Digital mammography. Right breast, MLO projection. Patient age 41.
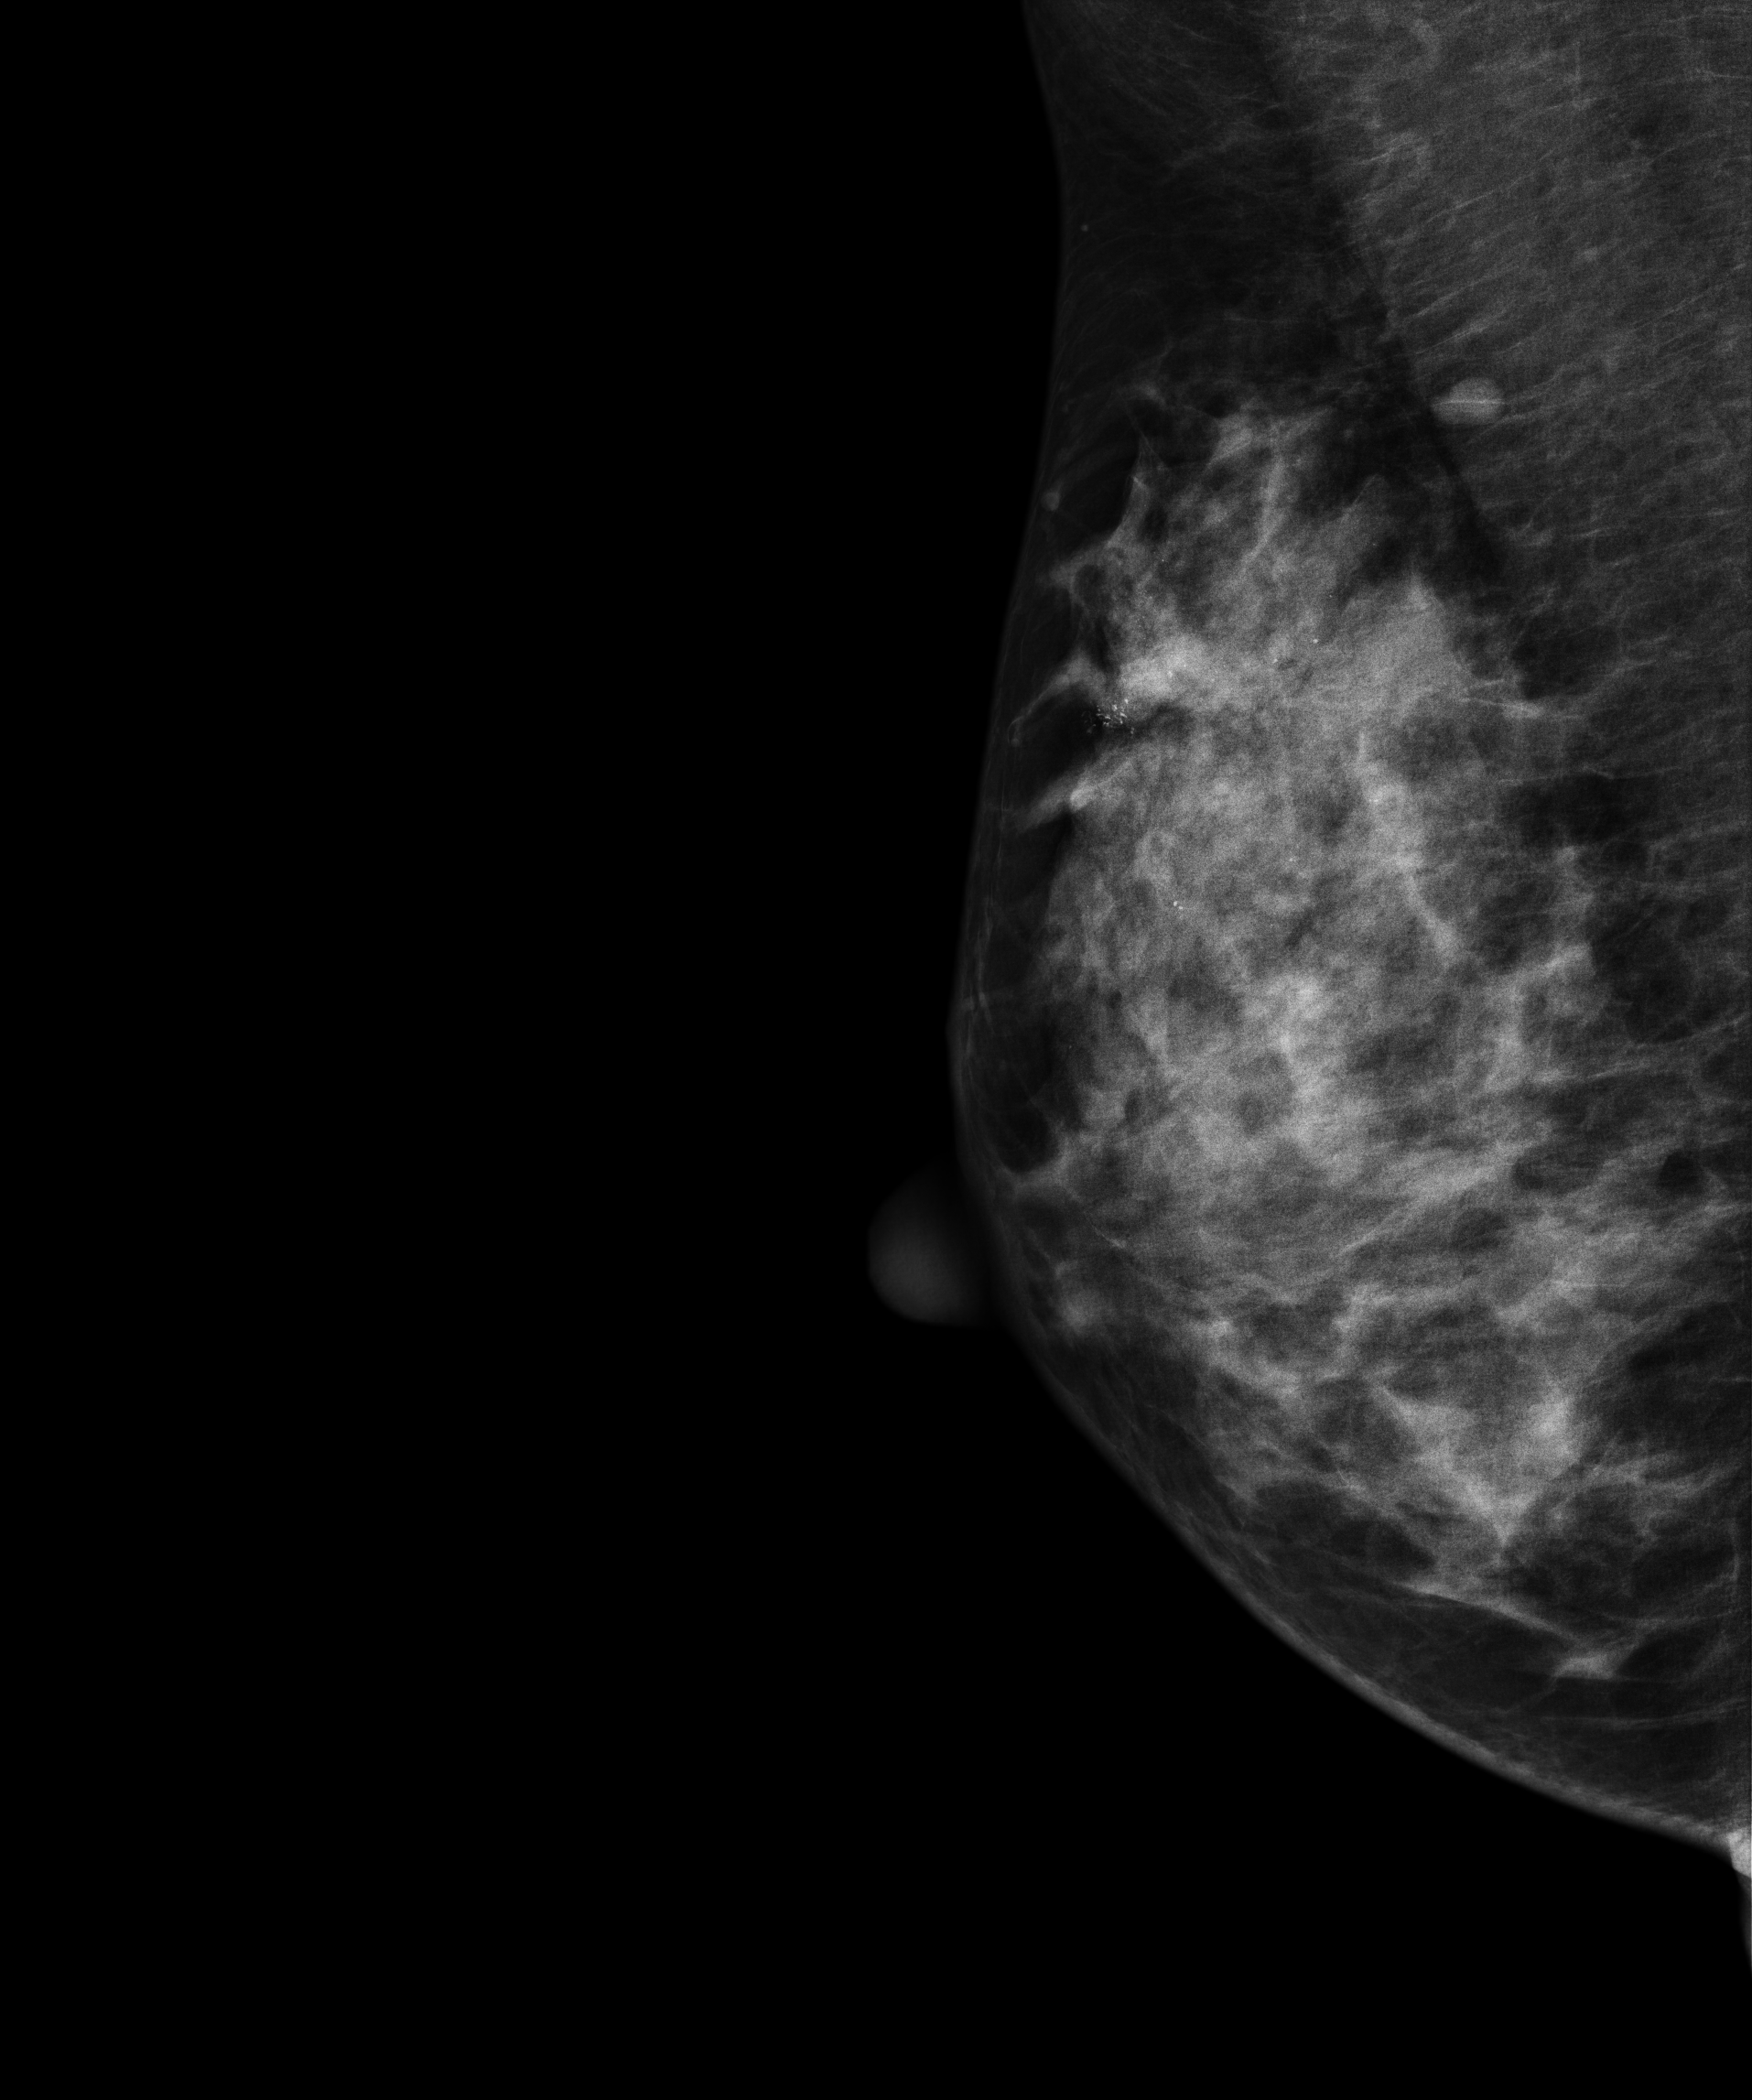
This breast has a mass and calcifications, pathology-confirmed malignant.